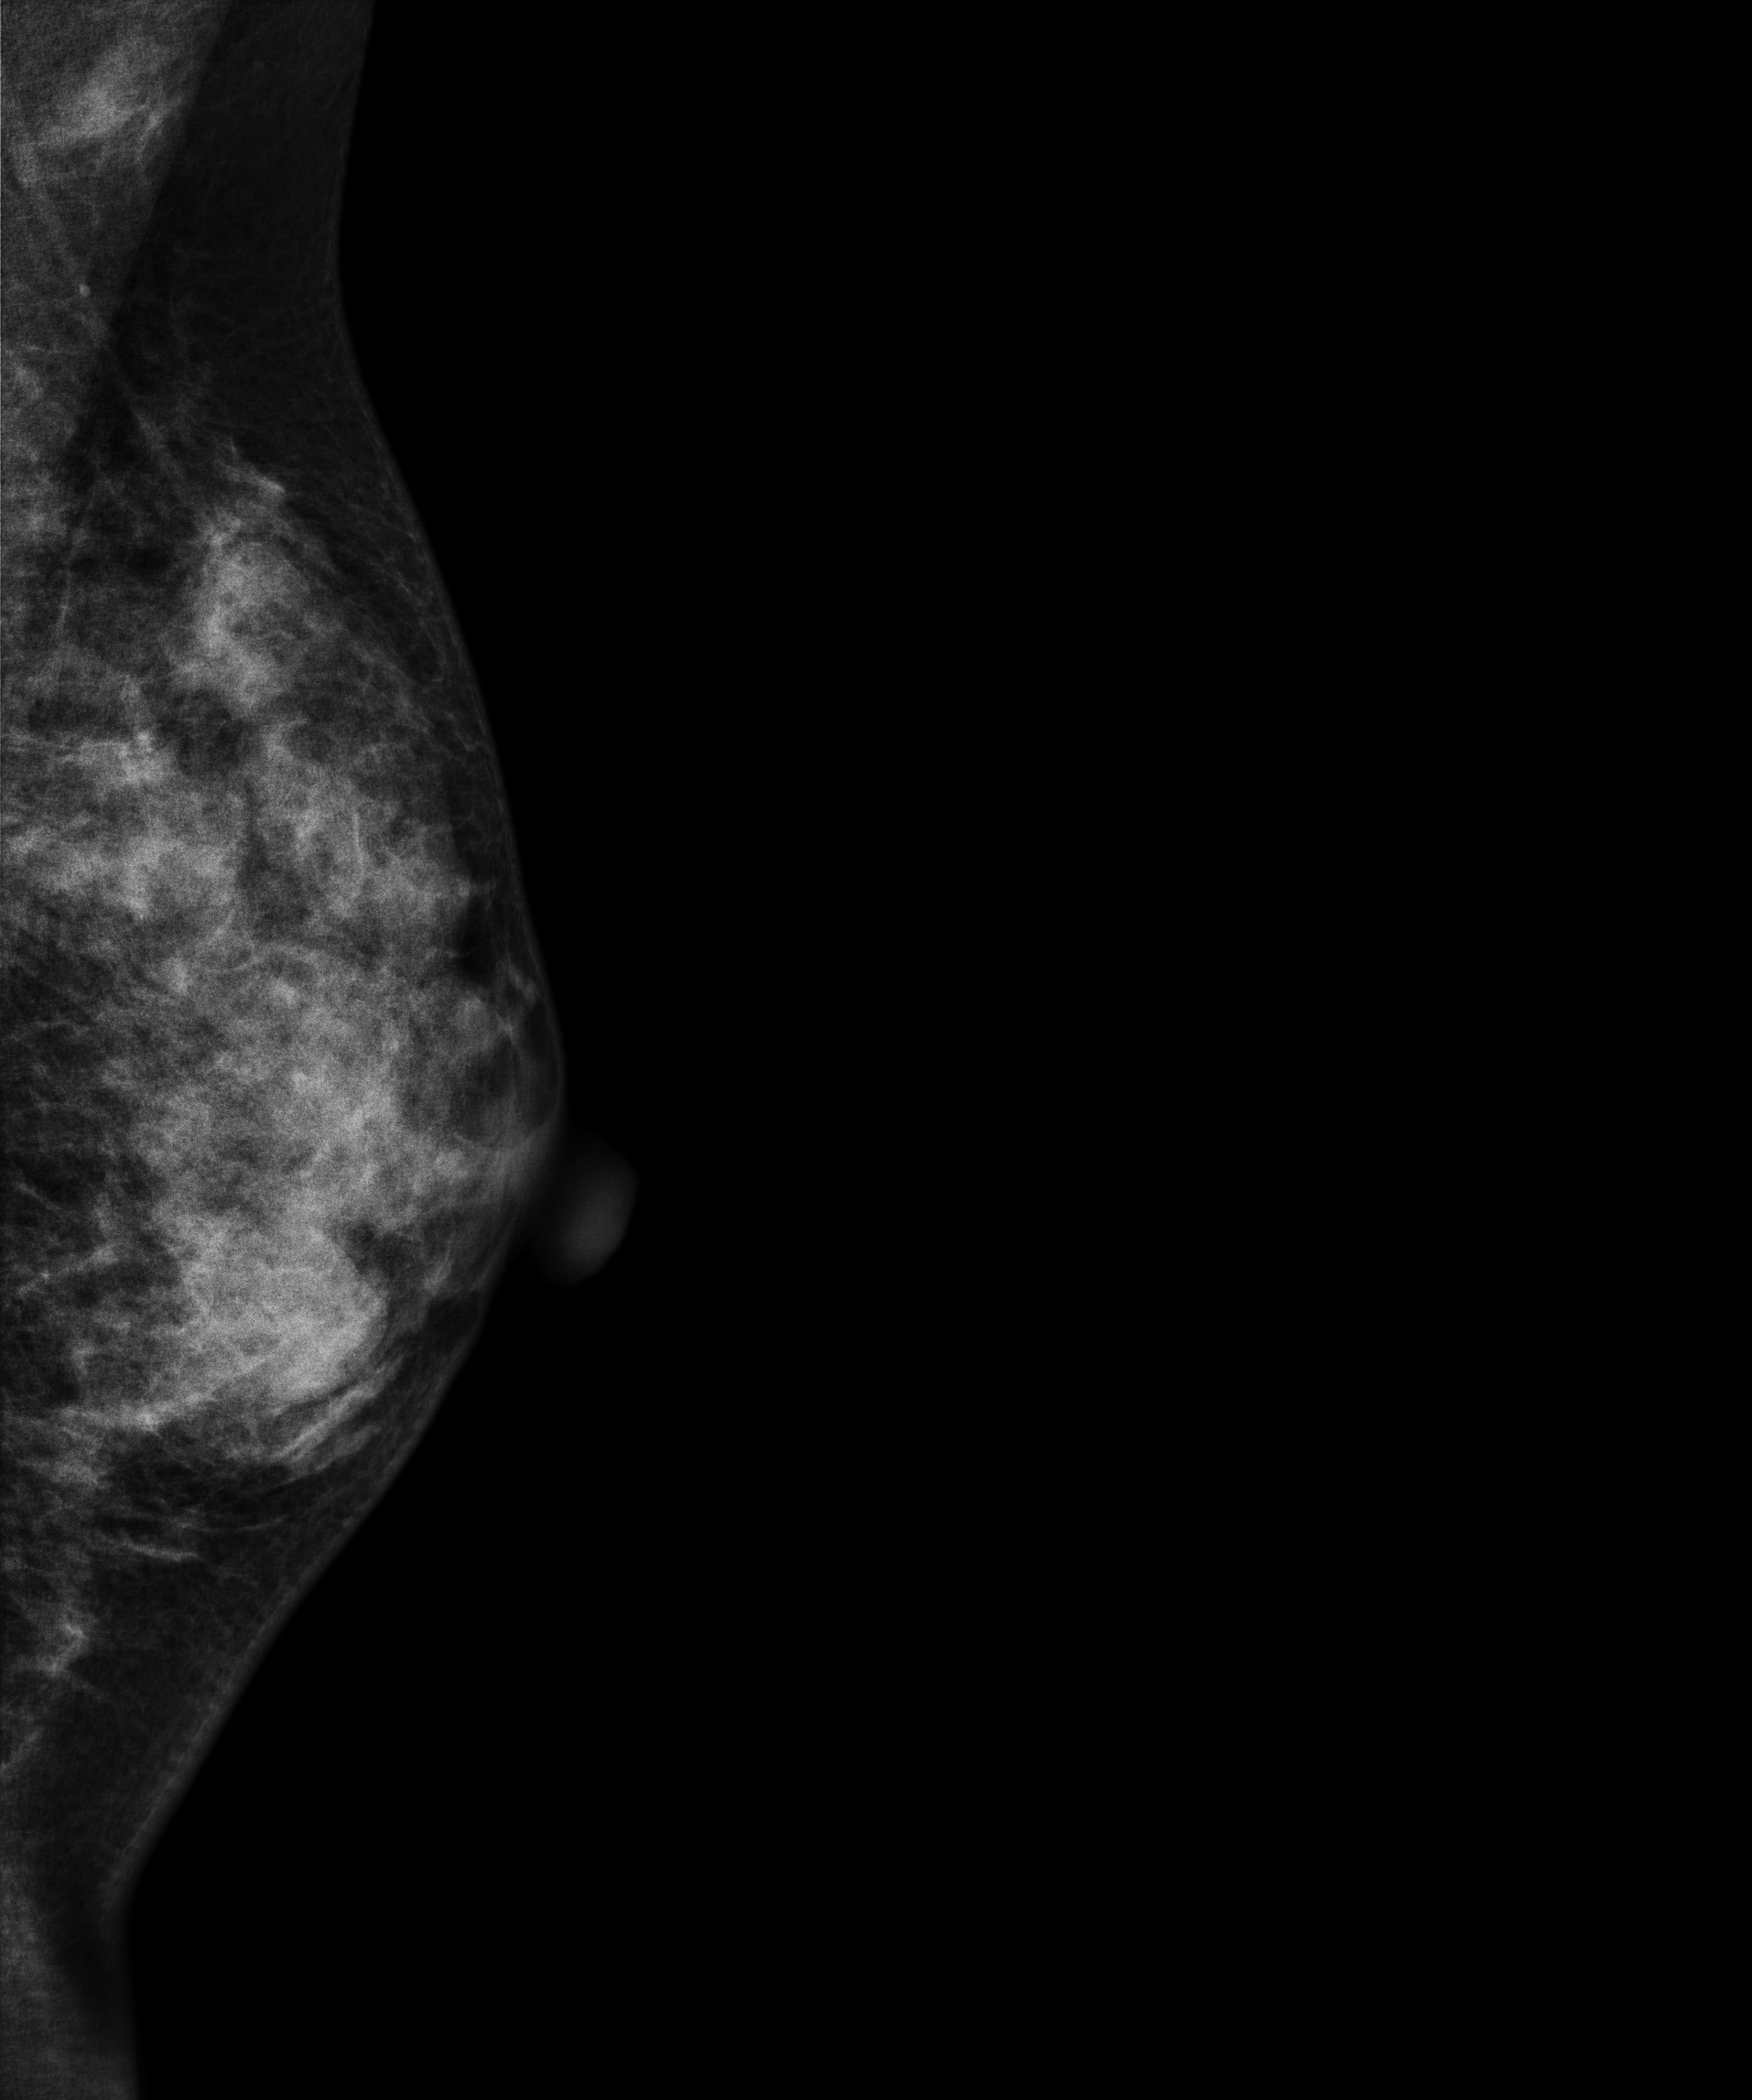
Left-breast mammogram, MLO. Patient age 35.
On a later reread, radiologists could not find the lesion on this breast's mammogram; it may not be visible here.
This breast has a mass, biopsy-confirmed benign.